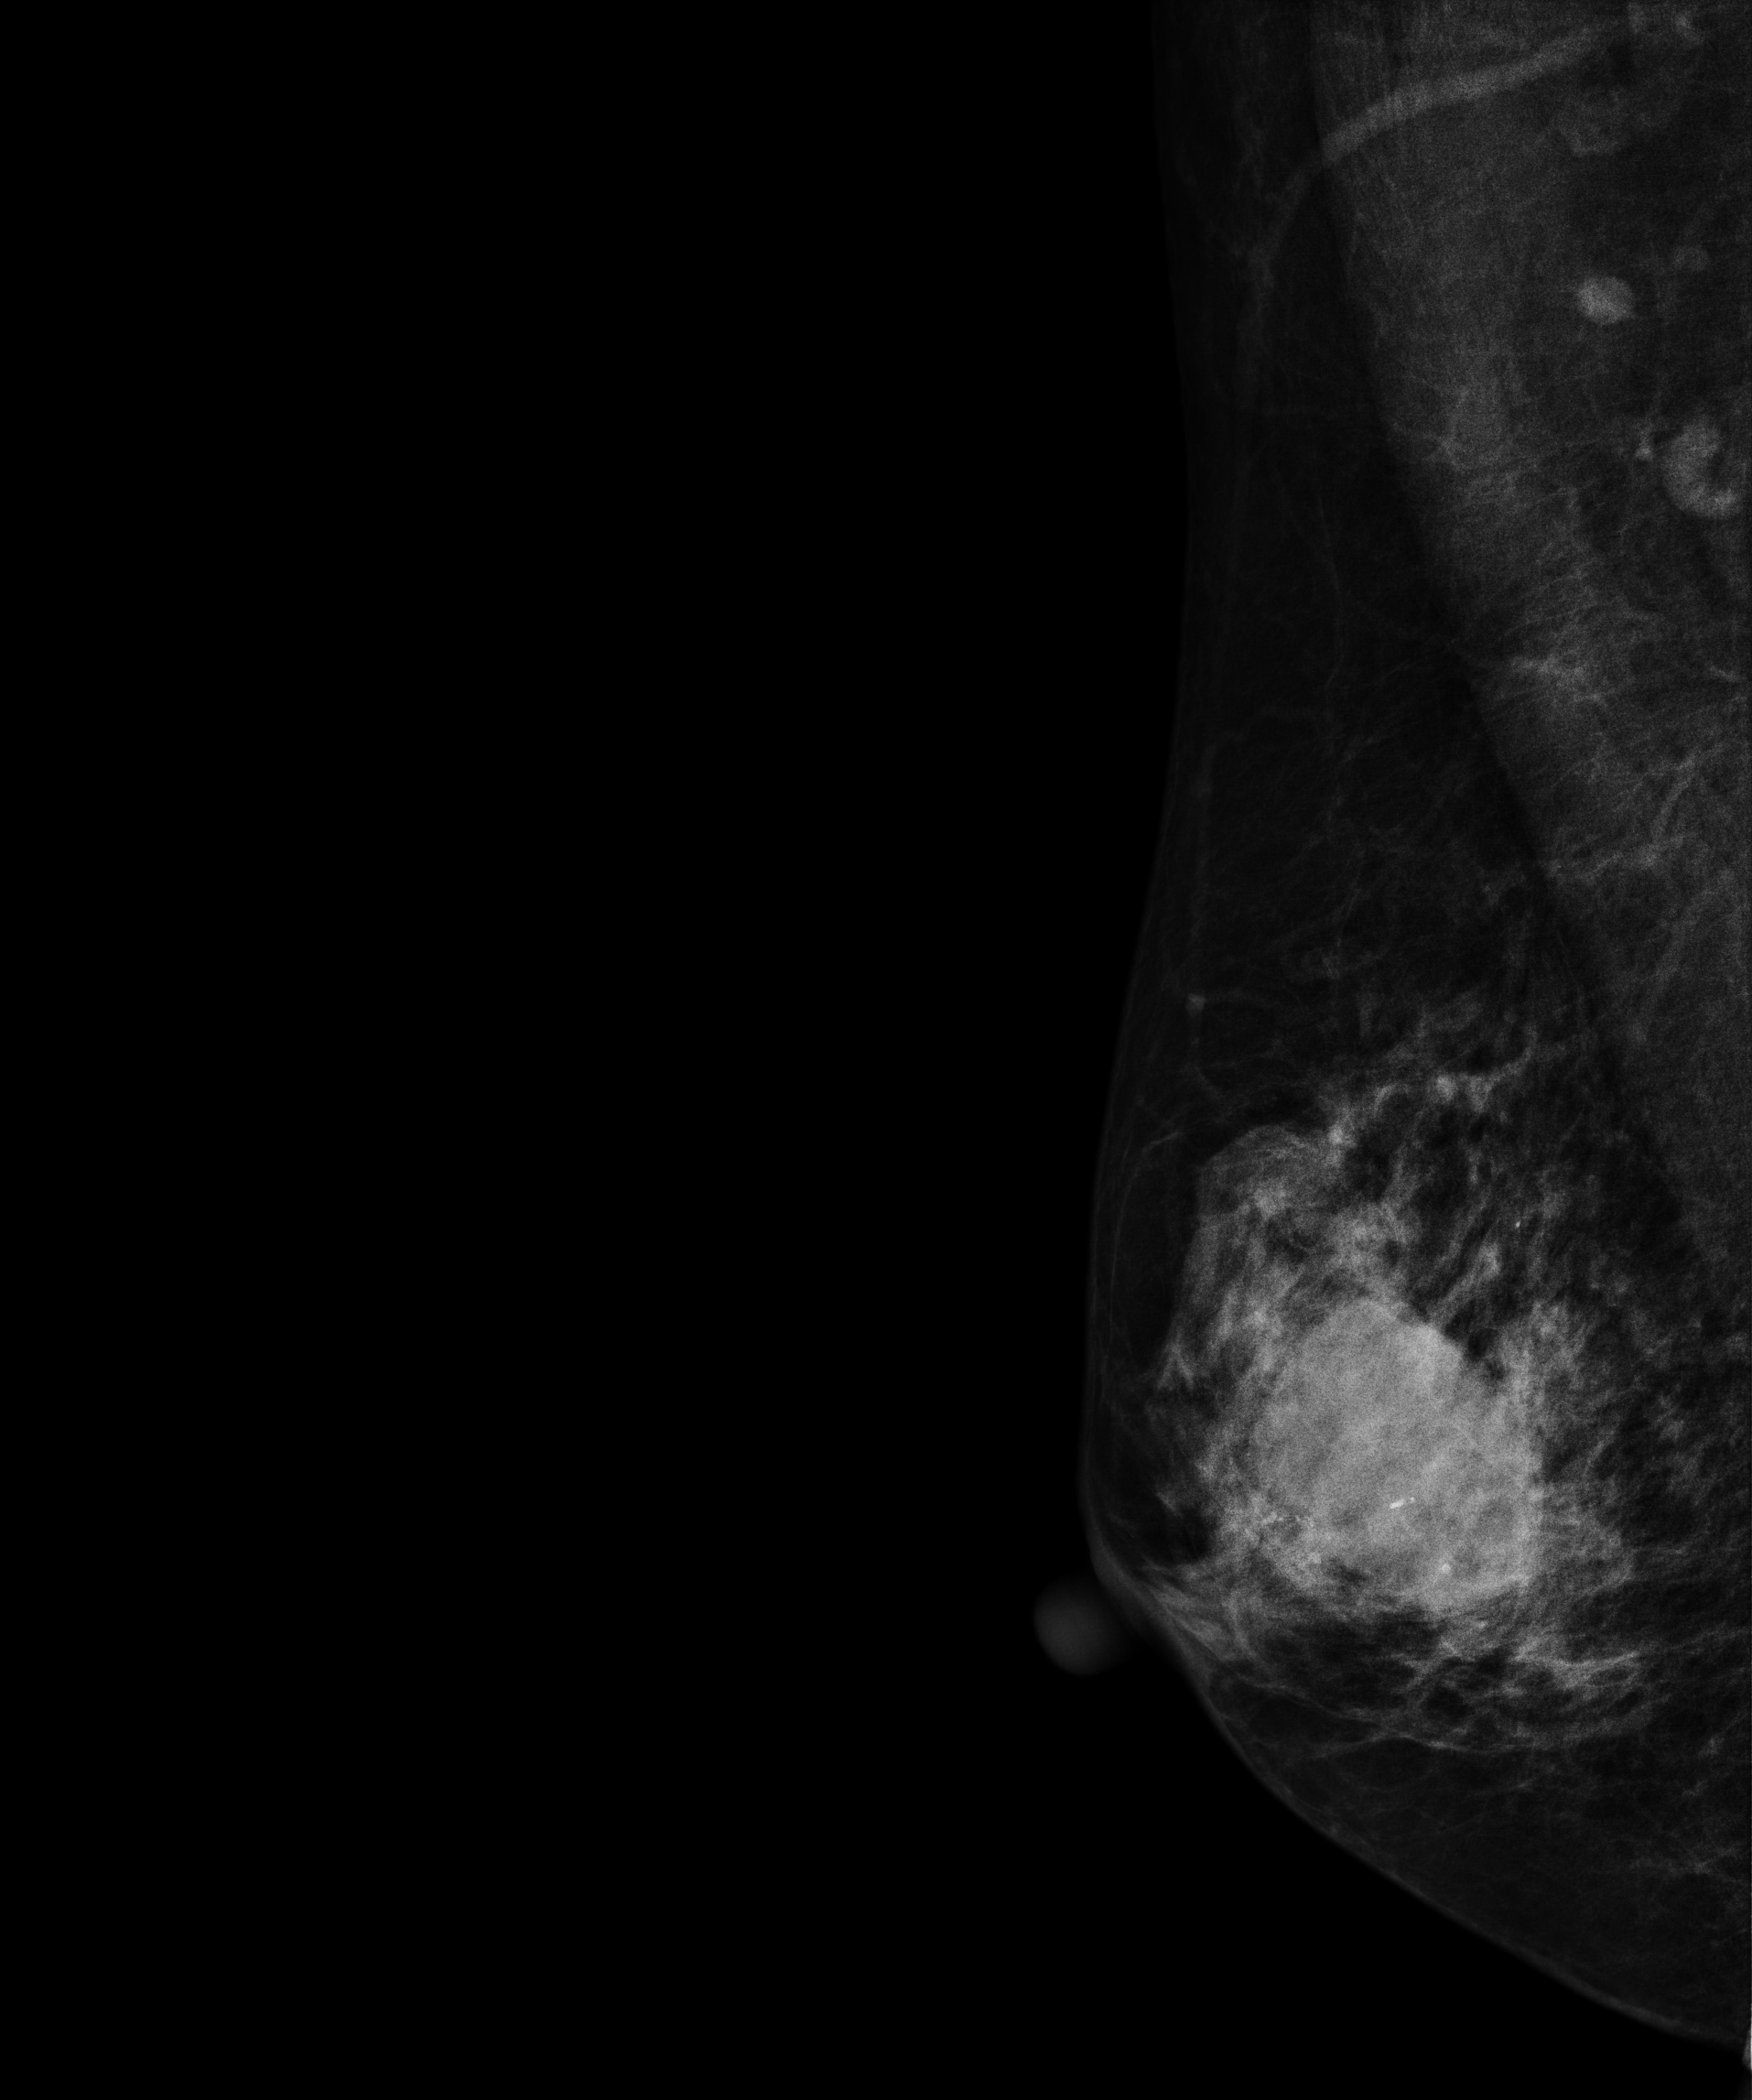
Mammogram, right breast, MLO view. 68-year-old patient.
This breast has a mass and calcifications, histologically confirmed malignant. Molecular subtype: HER2-enriched.